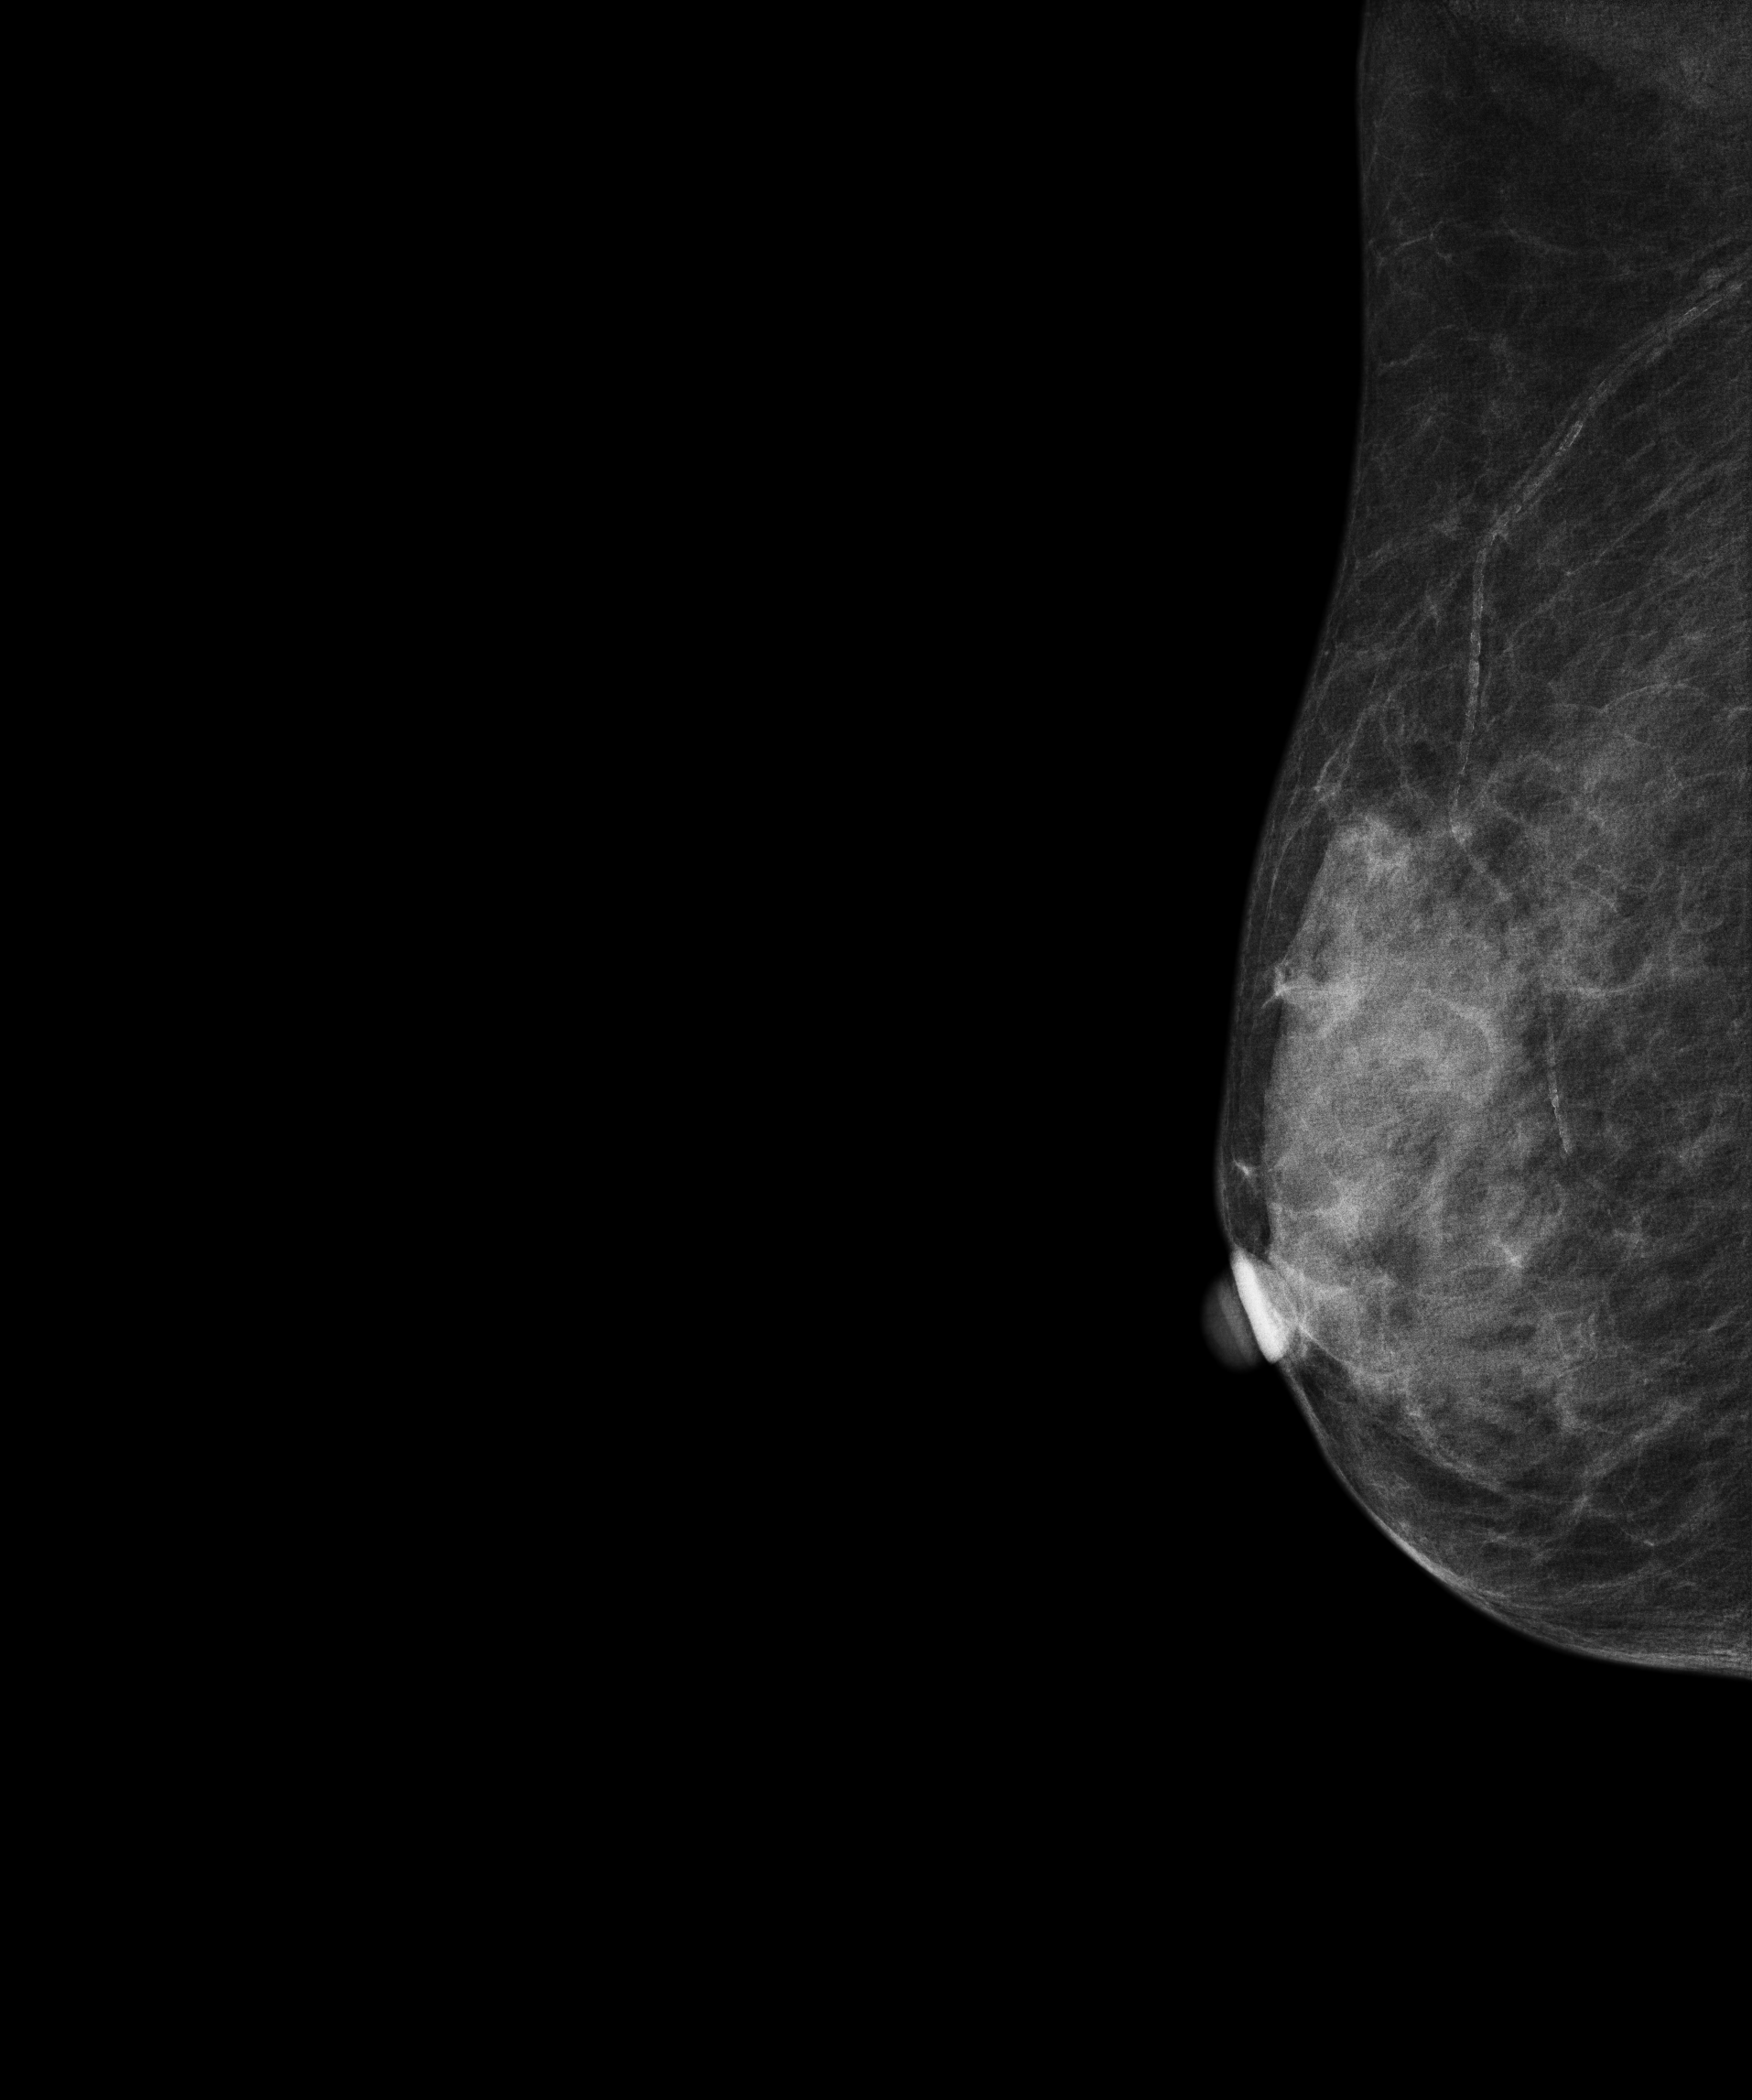
Mammogram, right breast, MLO view. 71 y/o patient.
Contralateral breast — no documented abnormality on this side.